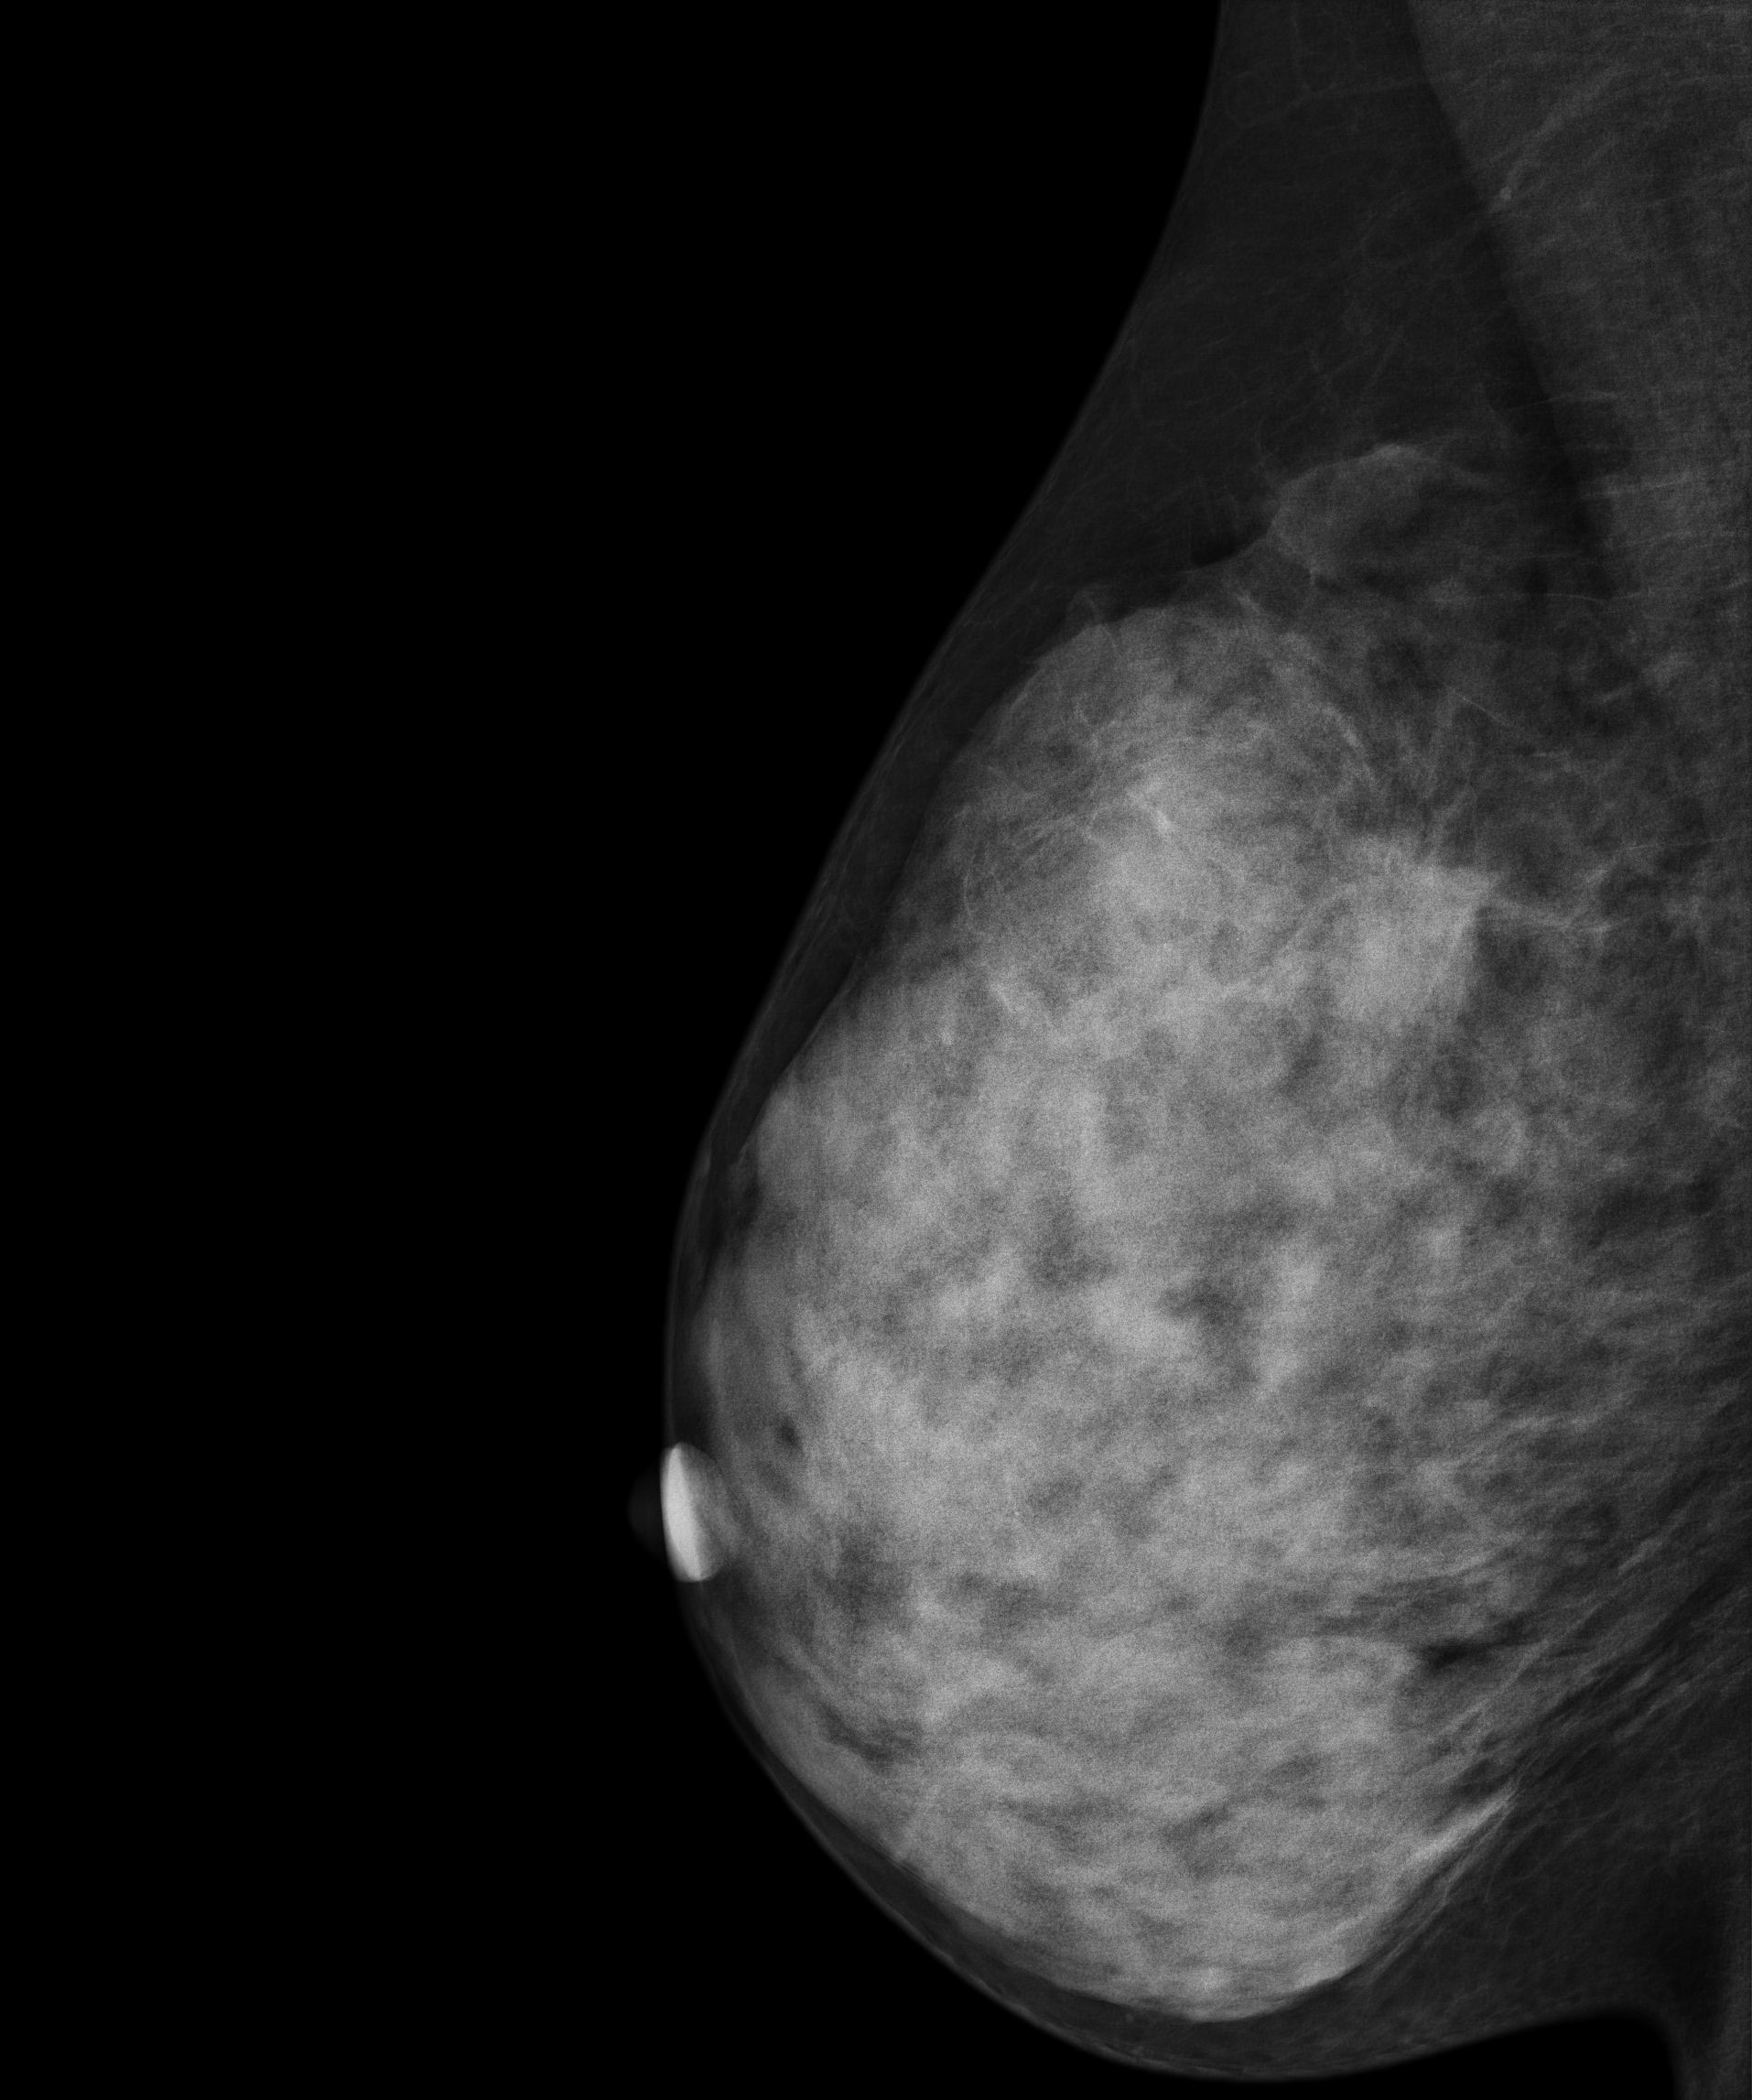
Digital mammography. Right breast, medio-lateral oblique projection. Patient age 44.
This breast has a mass, biopsy-confirmed malignant. Molecular subtype: luminal B.